Digital mammography. Left breast, cranio-caudal projection. 46 y/o patient.
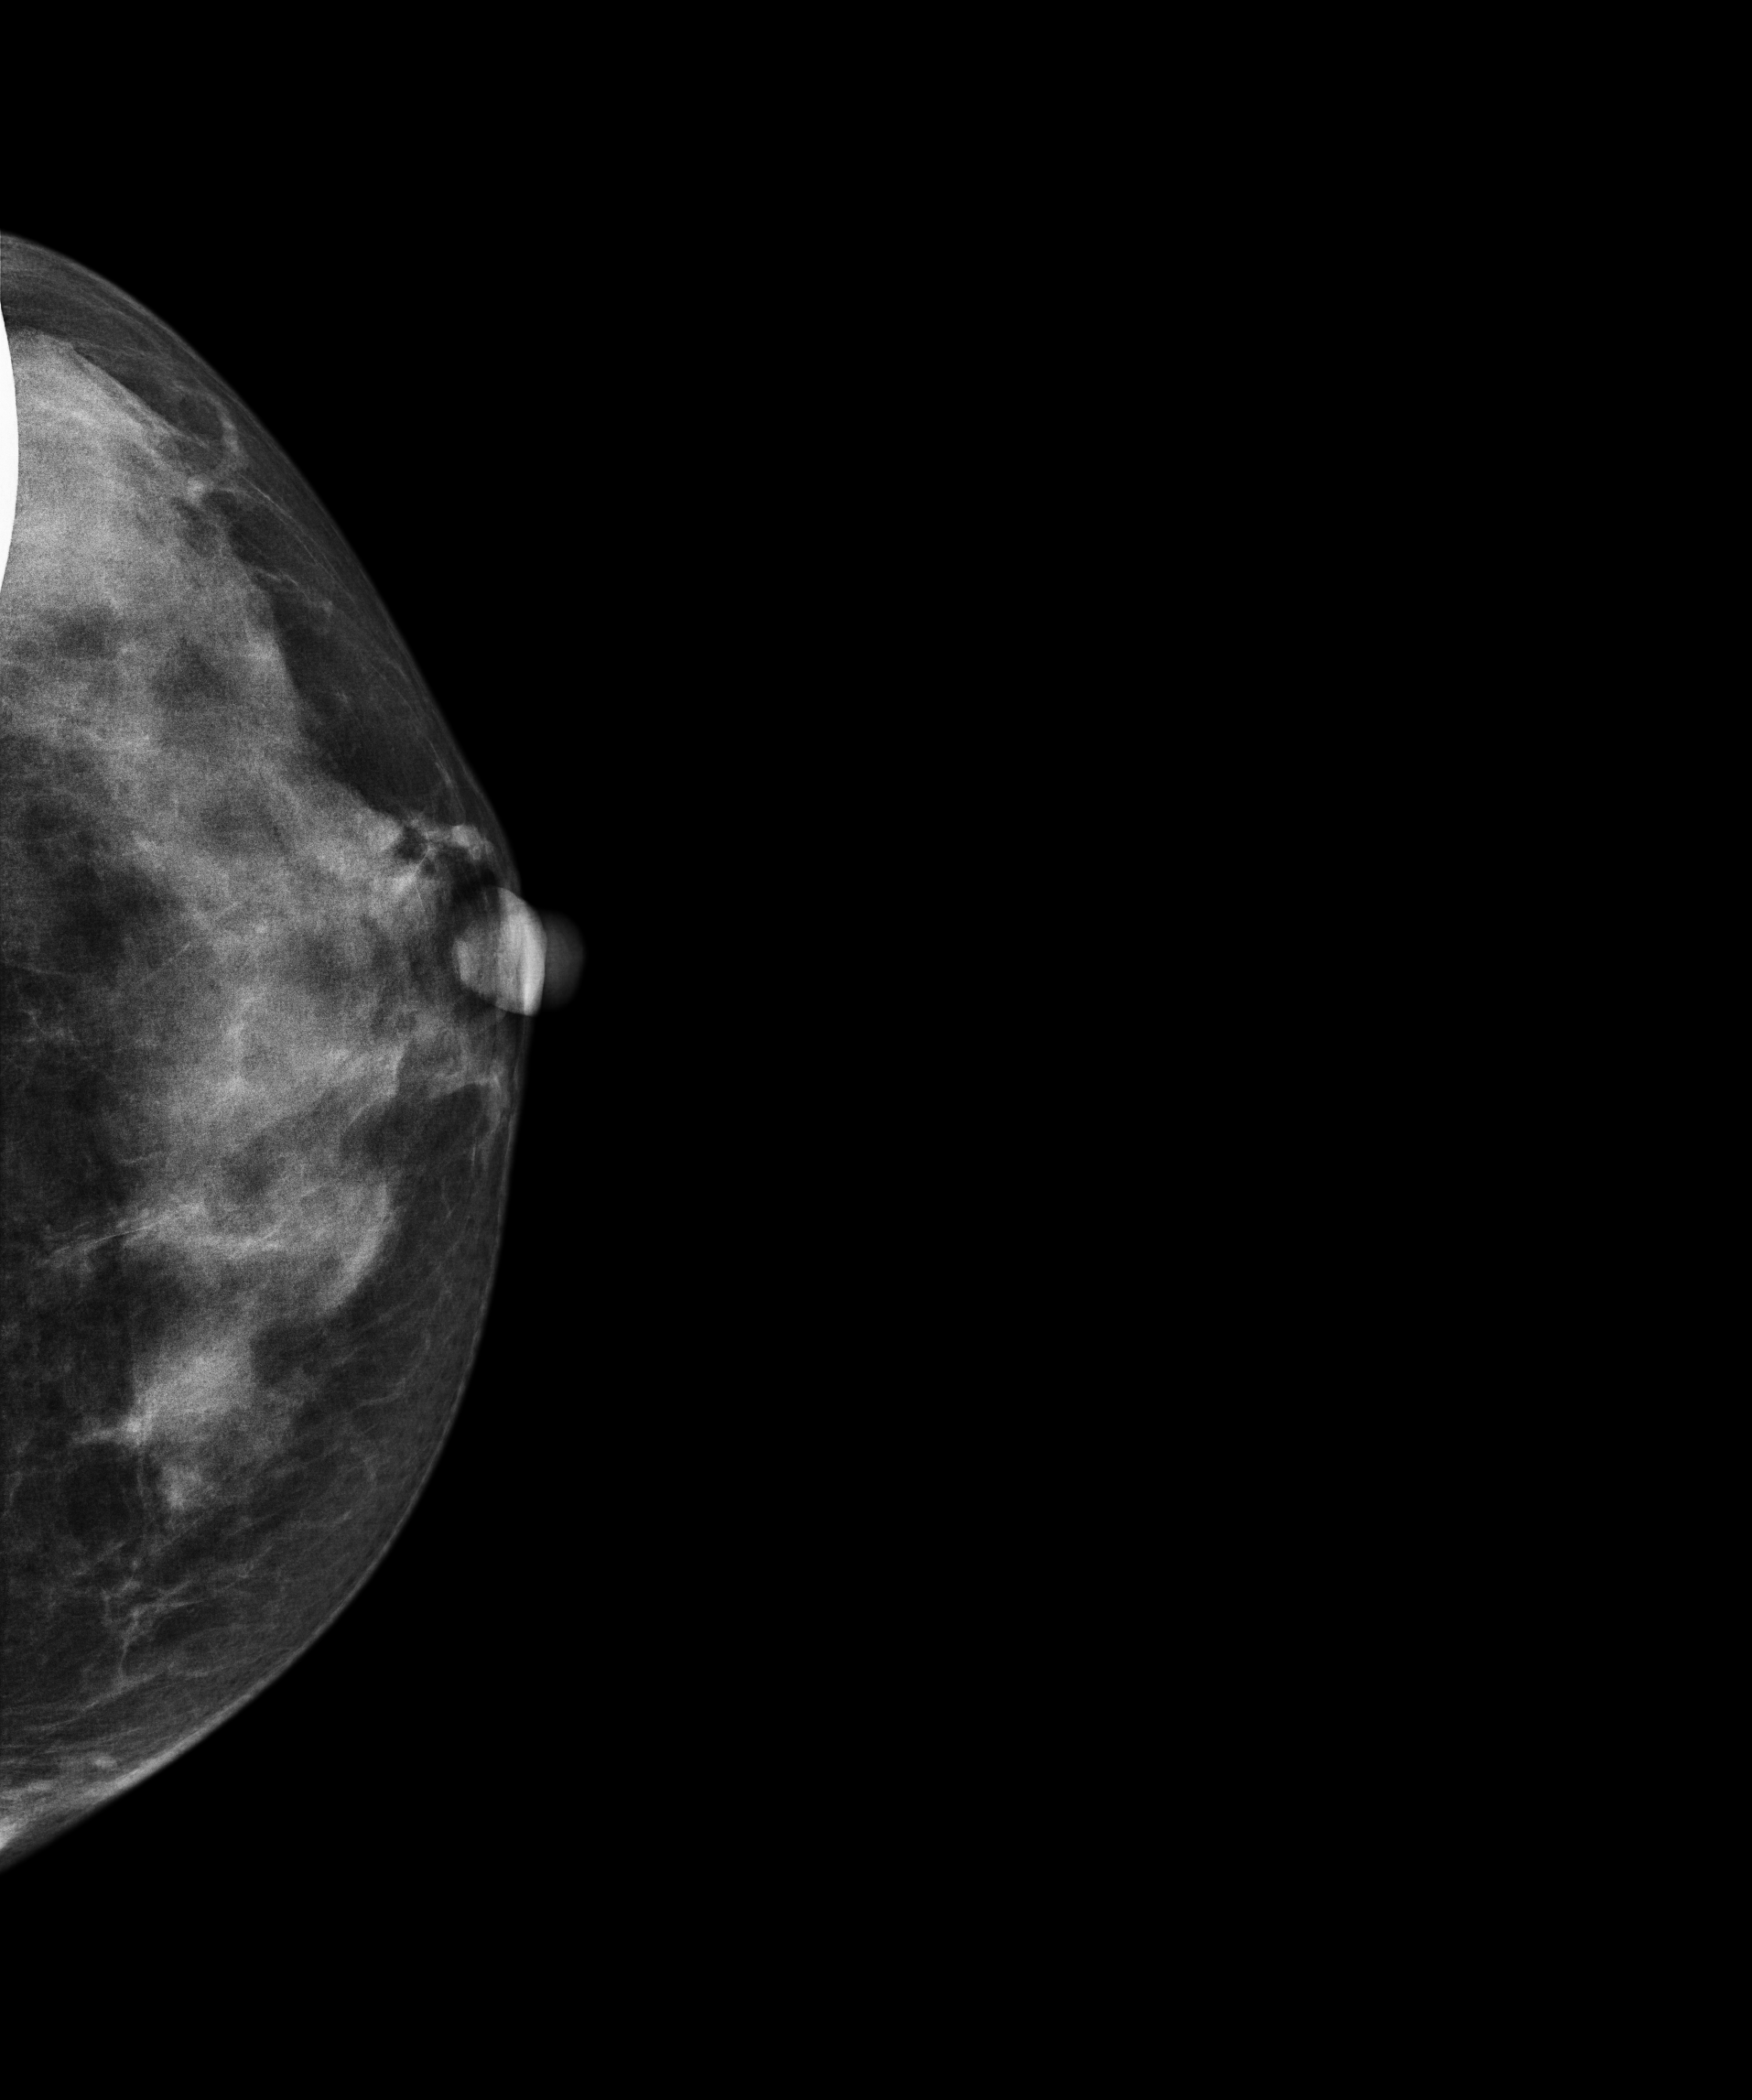
This breast has a mass, pathology-confirmed benign.